CC mammogram of the left breast. Patient age 53.
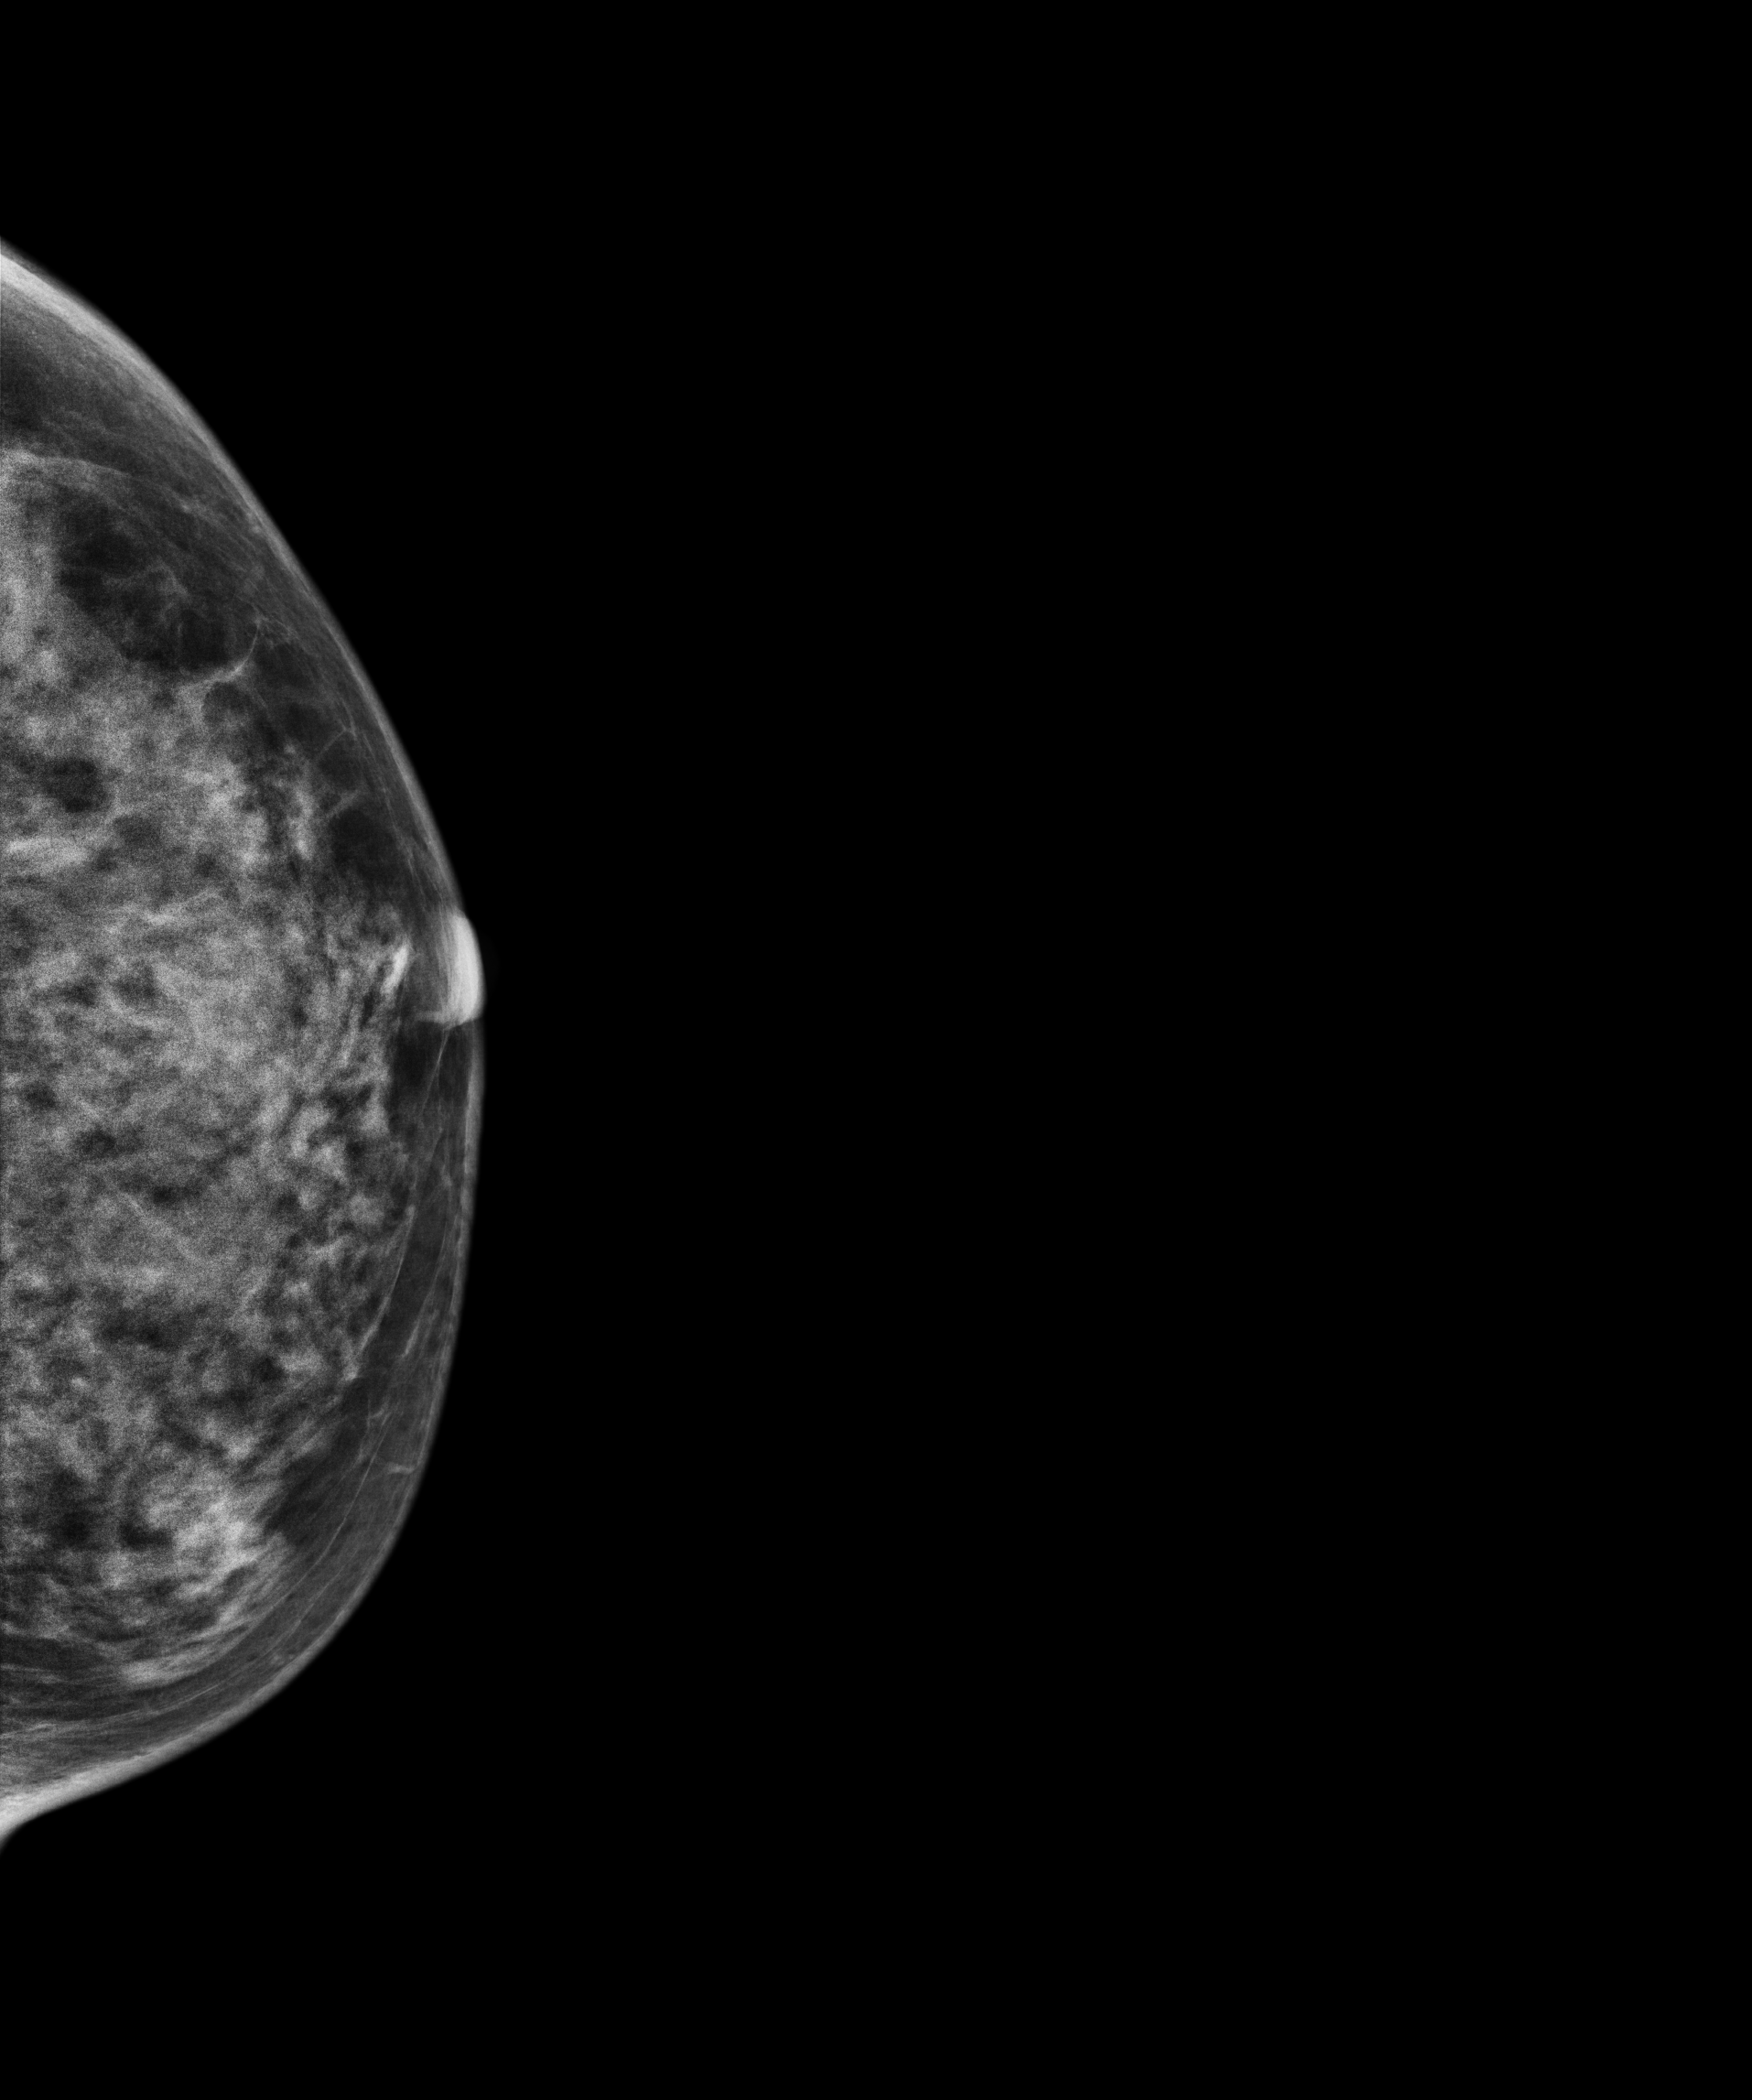
This breast has a mass, histologically confirmed malignant. Molecular subtype: triple-negative.